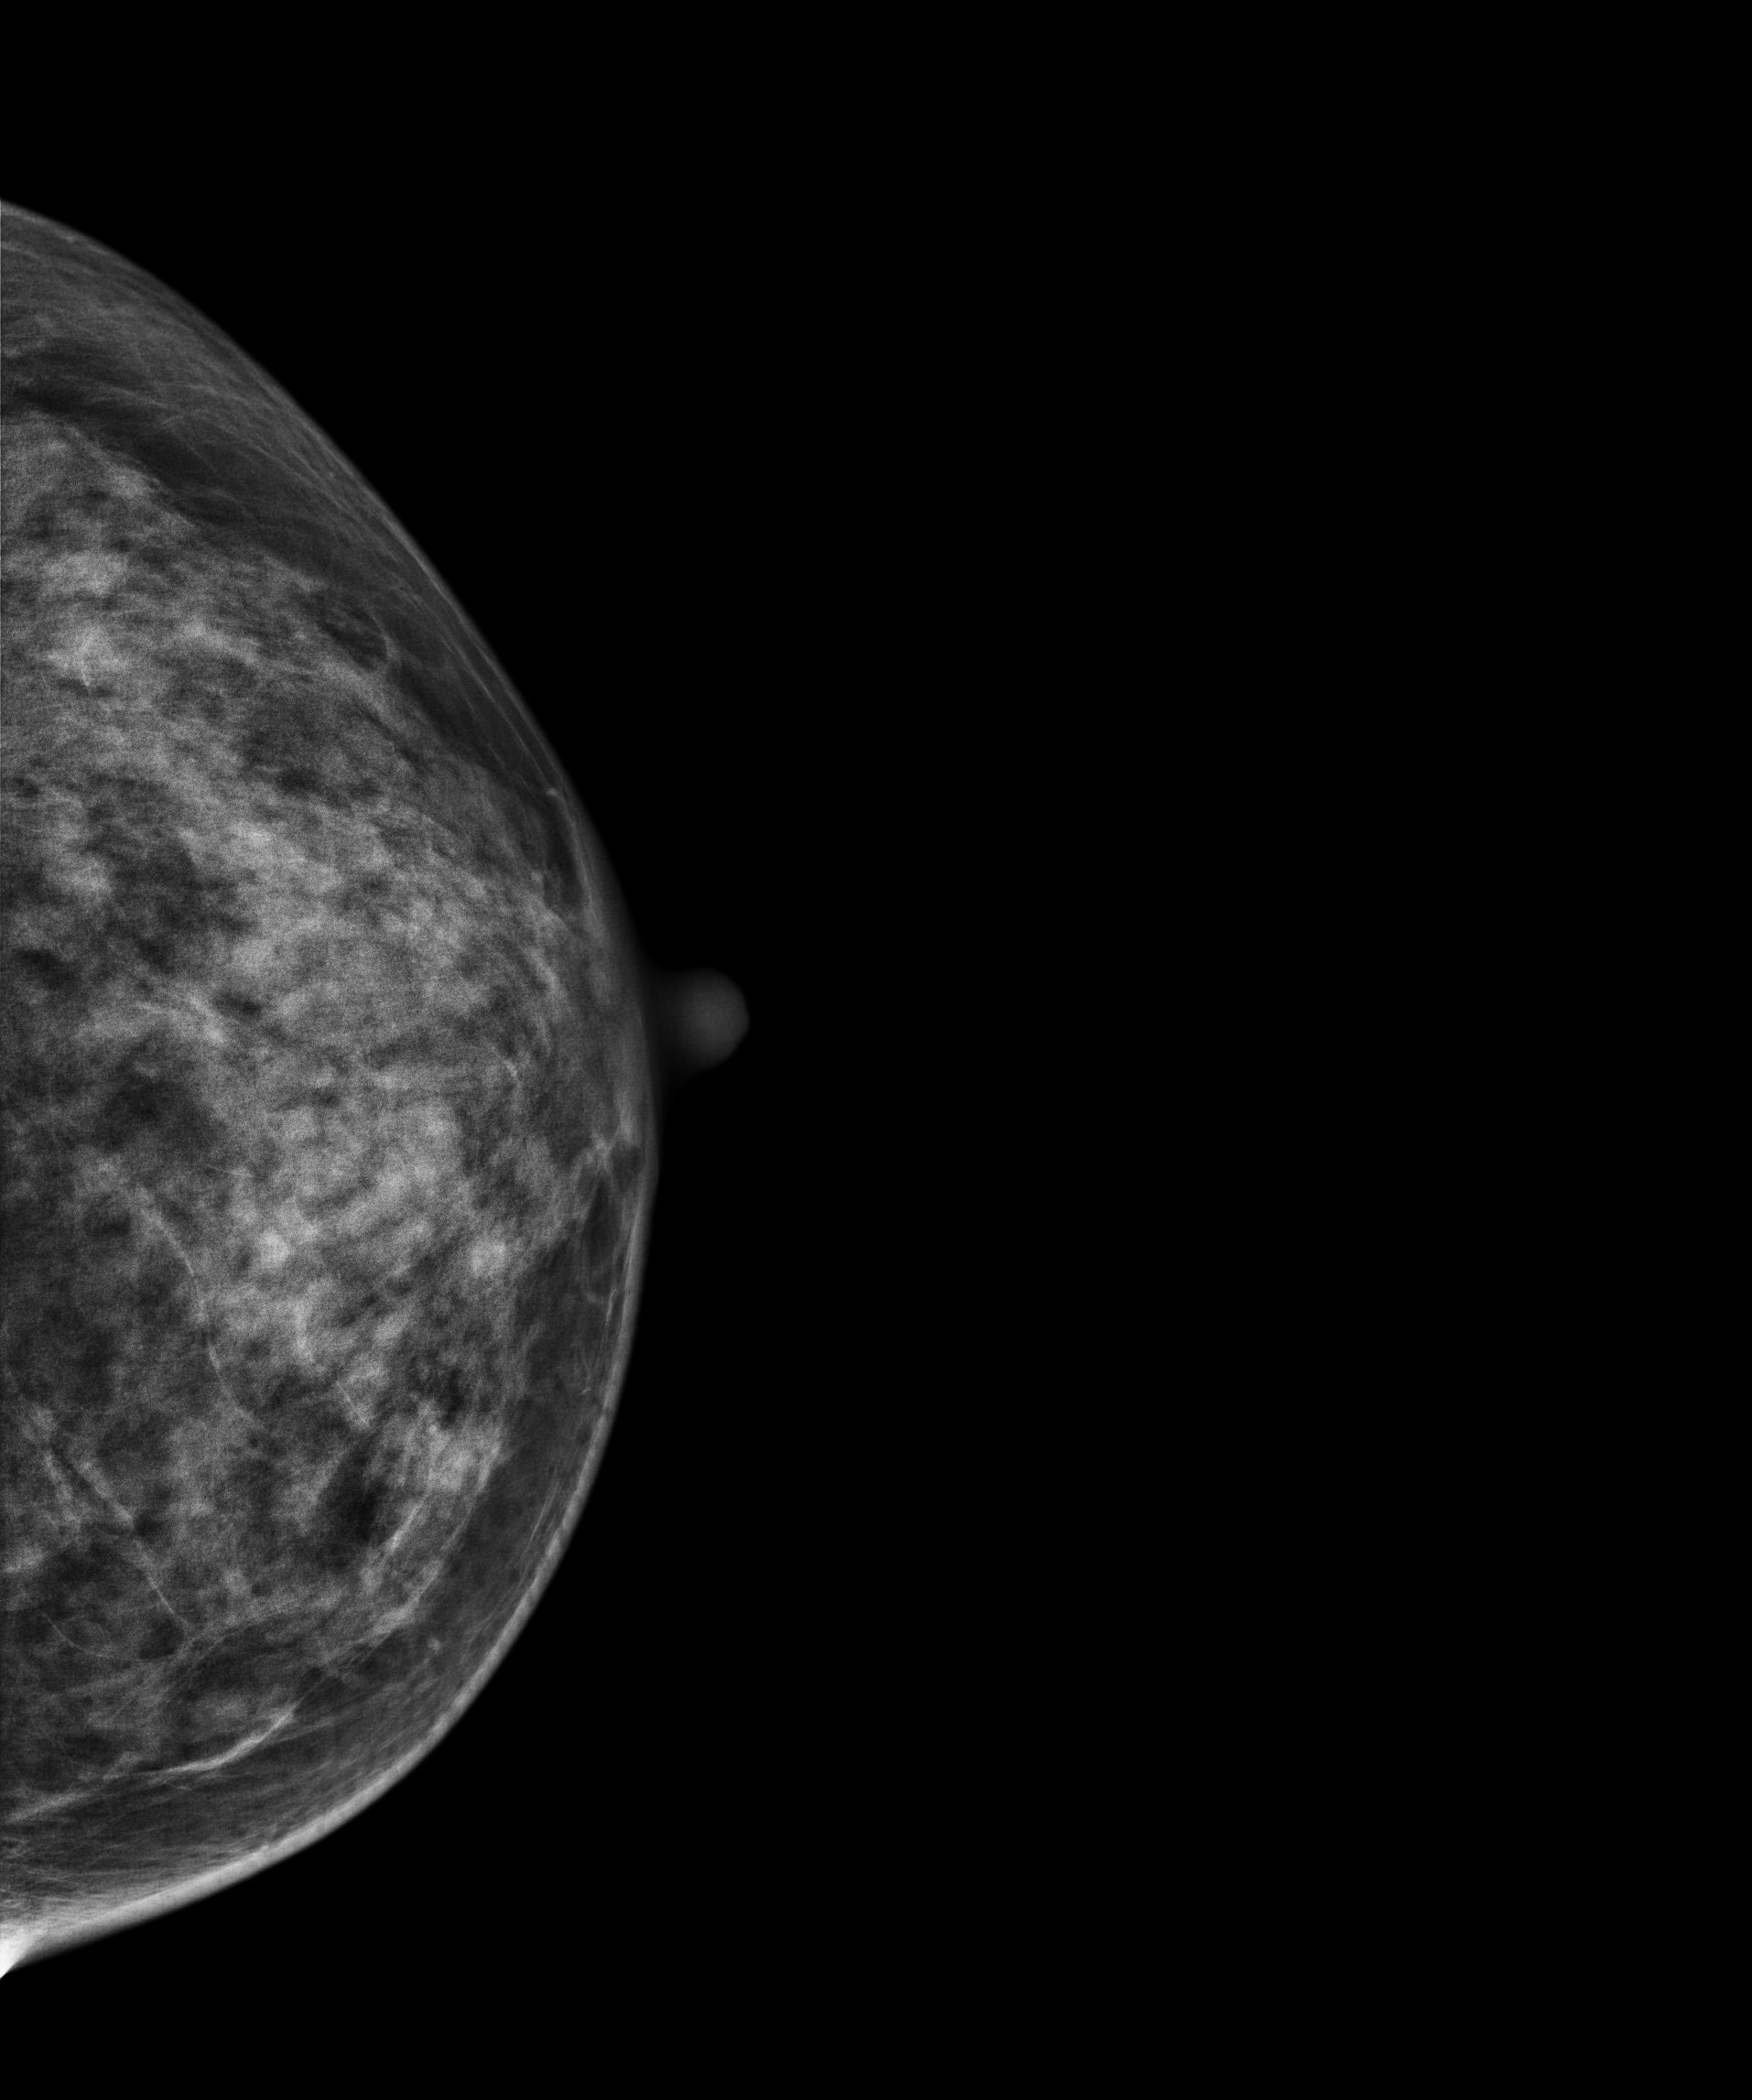
Digital mammography. Left breast, cranio-caudal projection. Patient age 48.
Contralateral breast — no documented abnormality on this side.